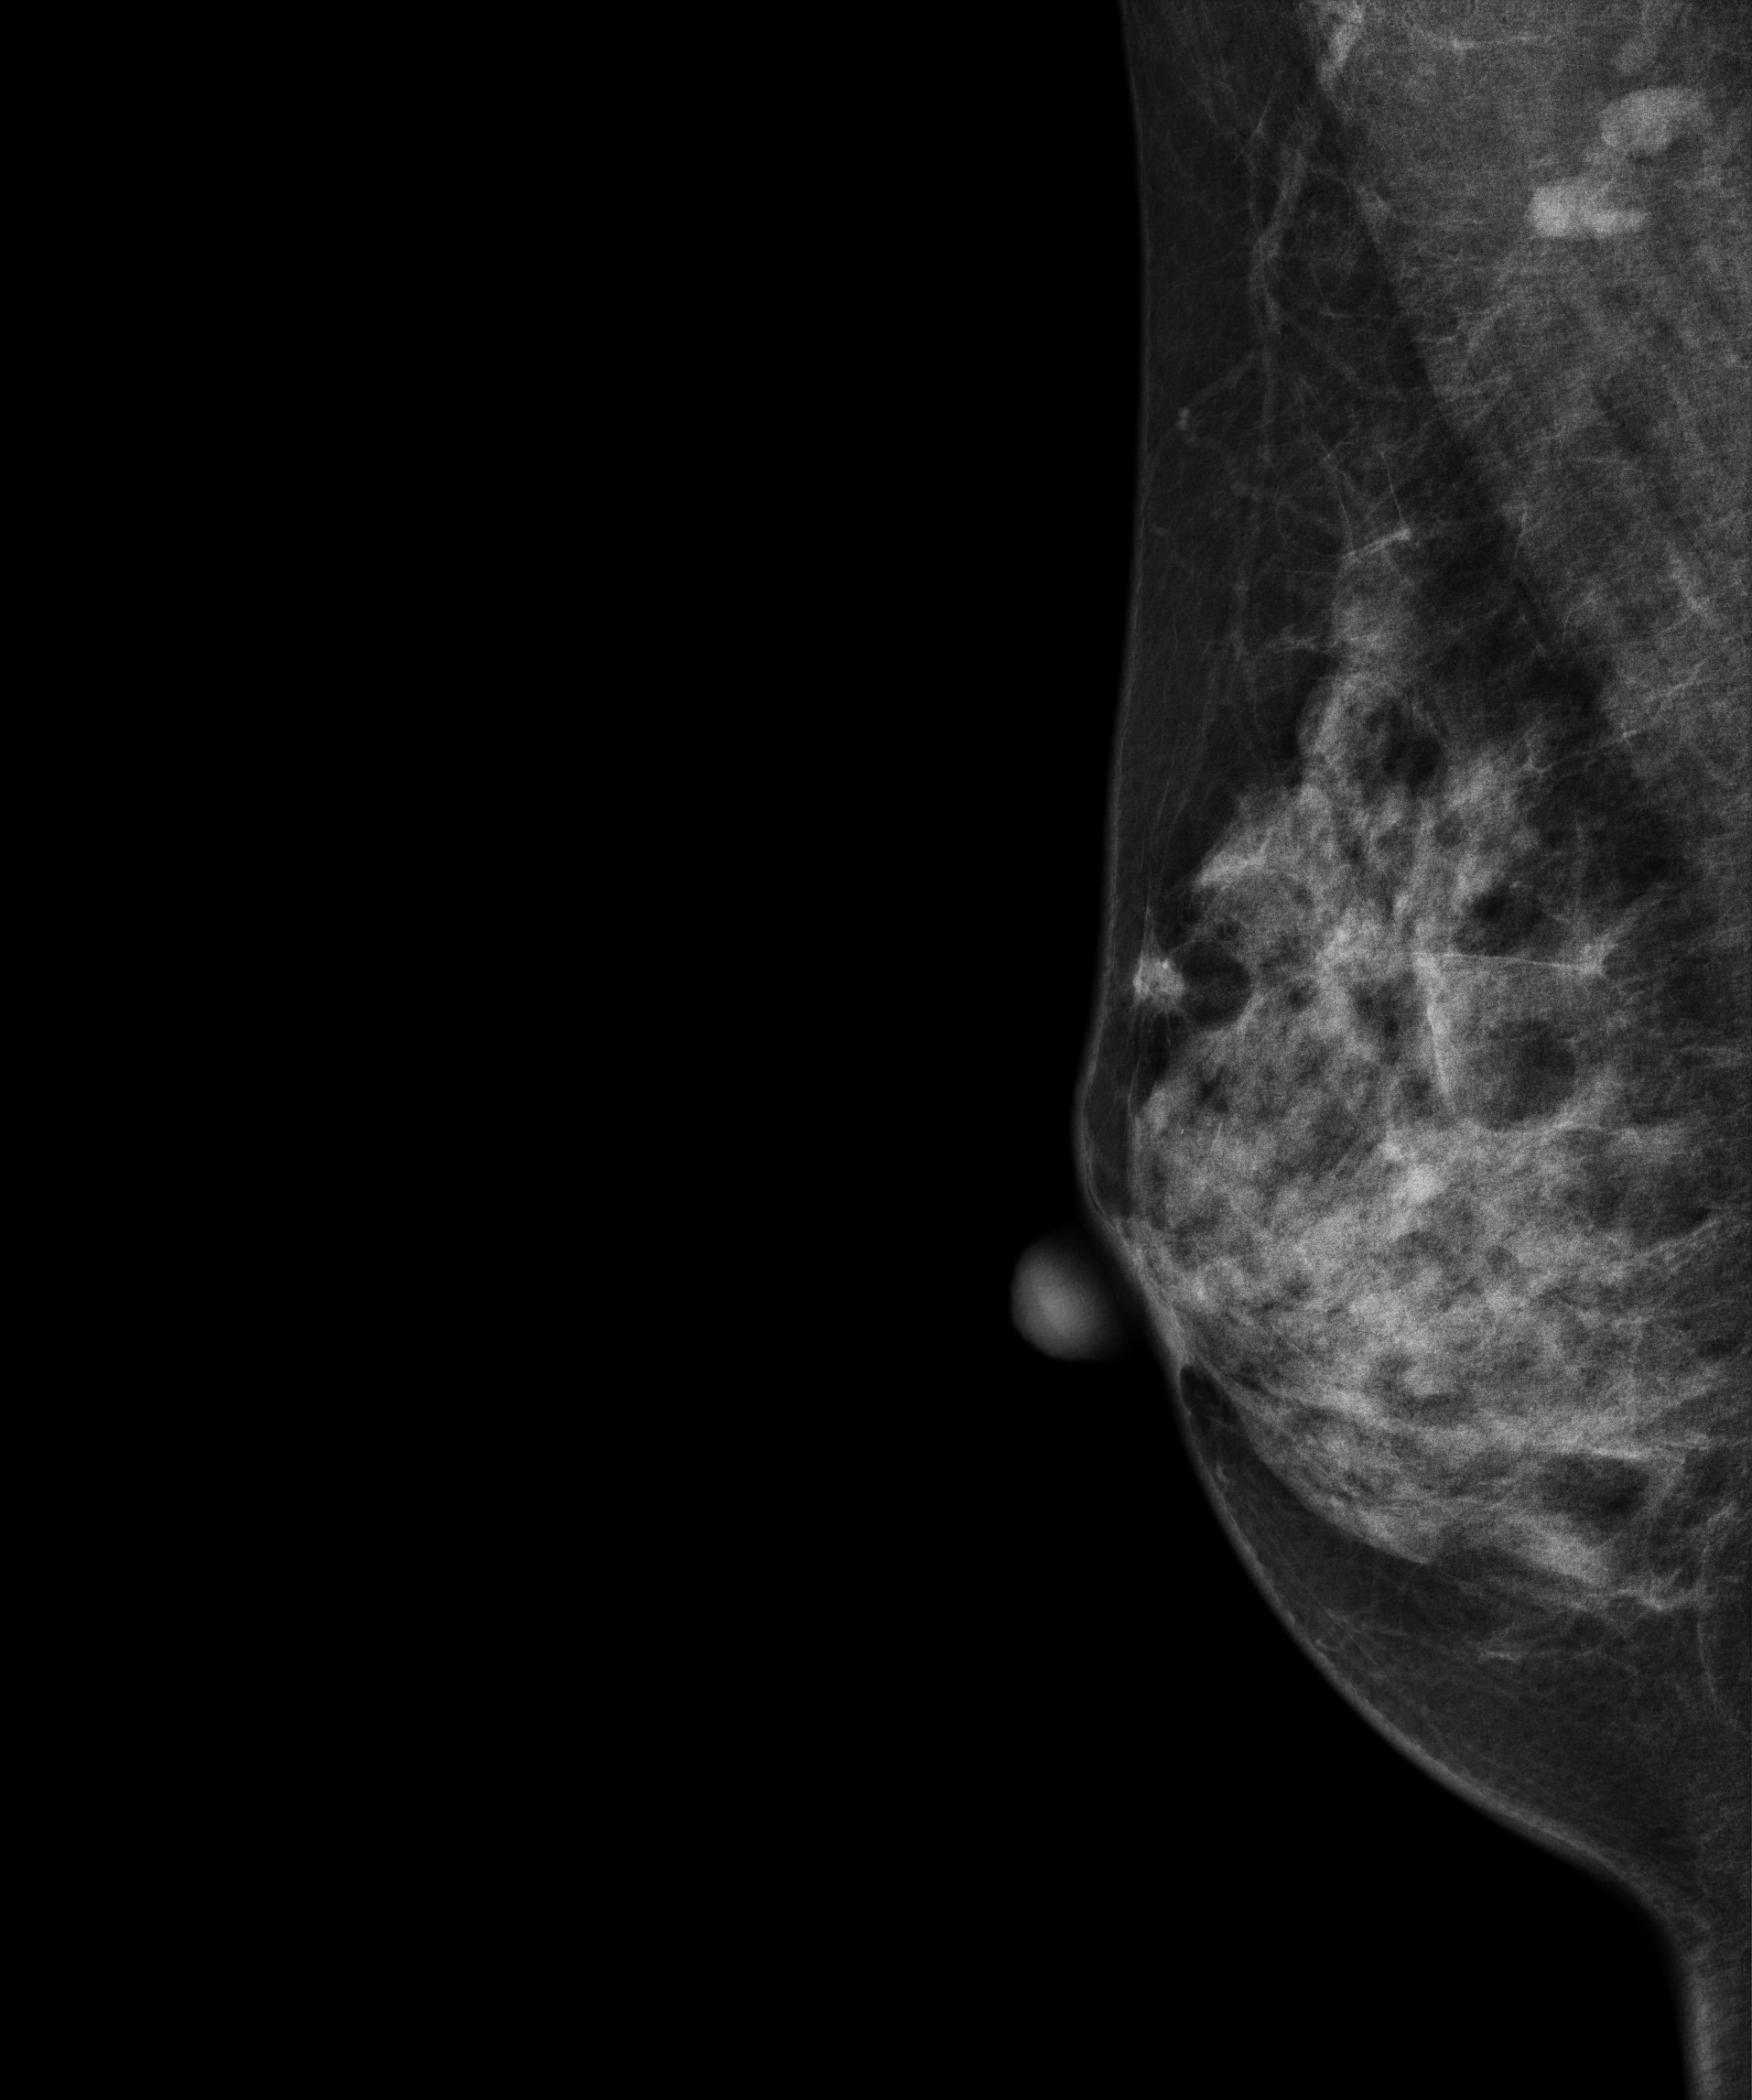
Right-breast mammogram, medio-lateral oblique. 51-year-old patient.
This breast has a mass, pathology-confirmed benign.